CC mammogram of the left breast. 71-year-old patient.
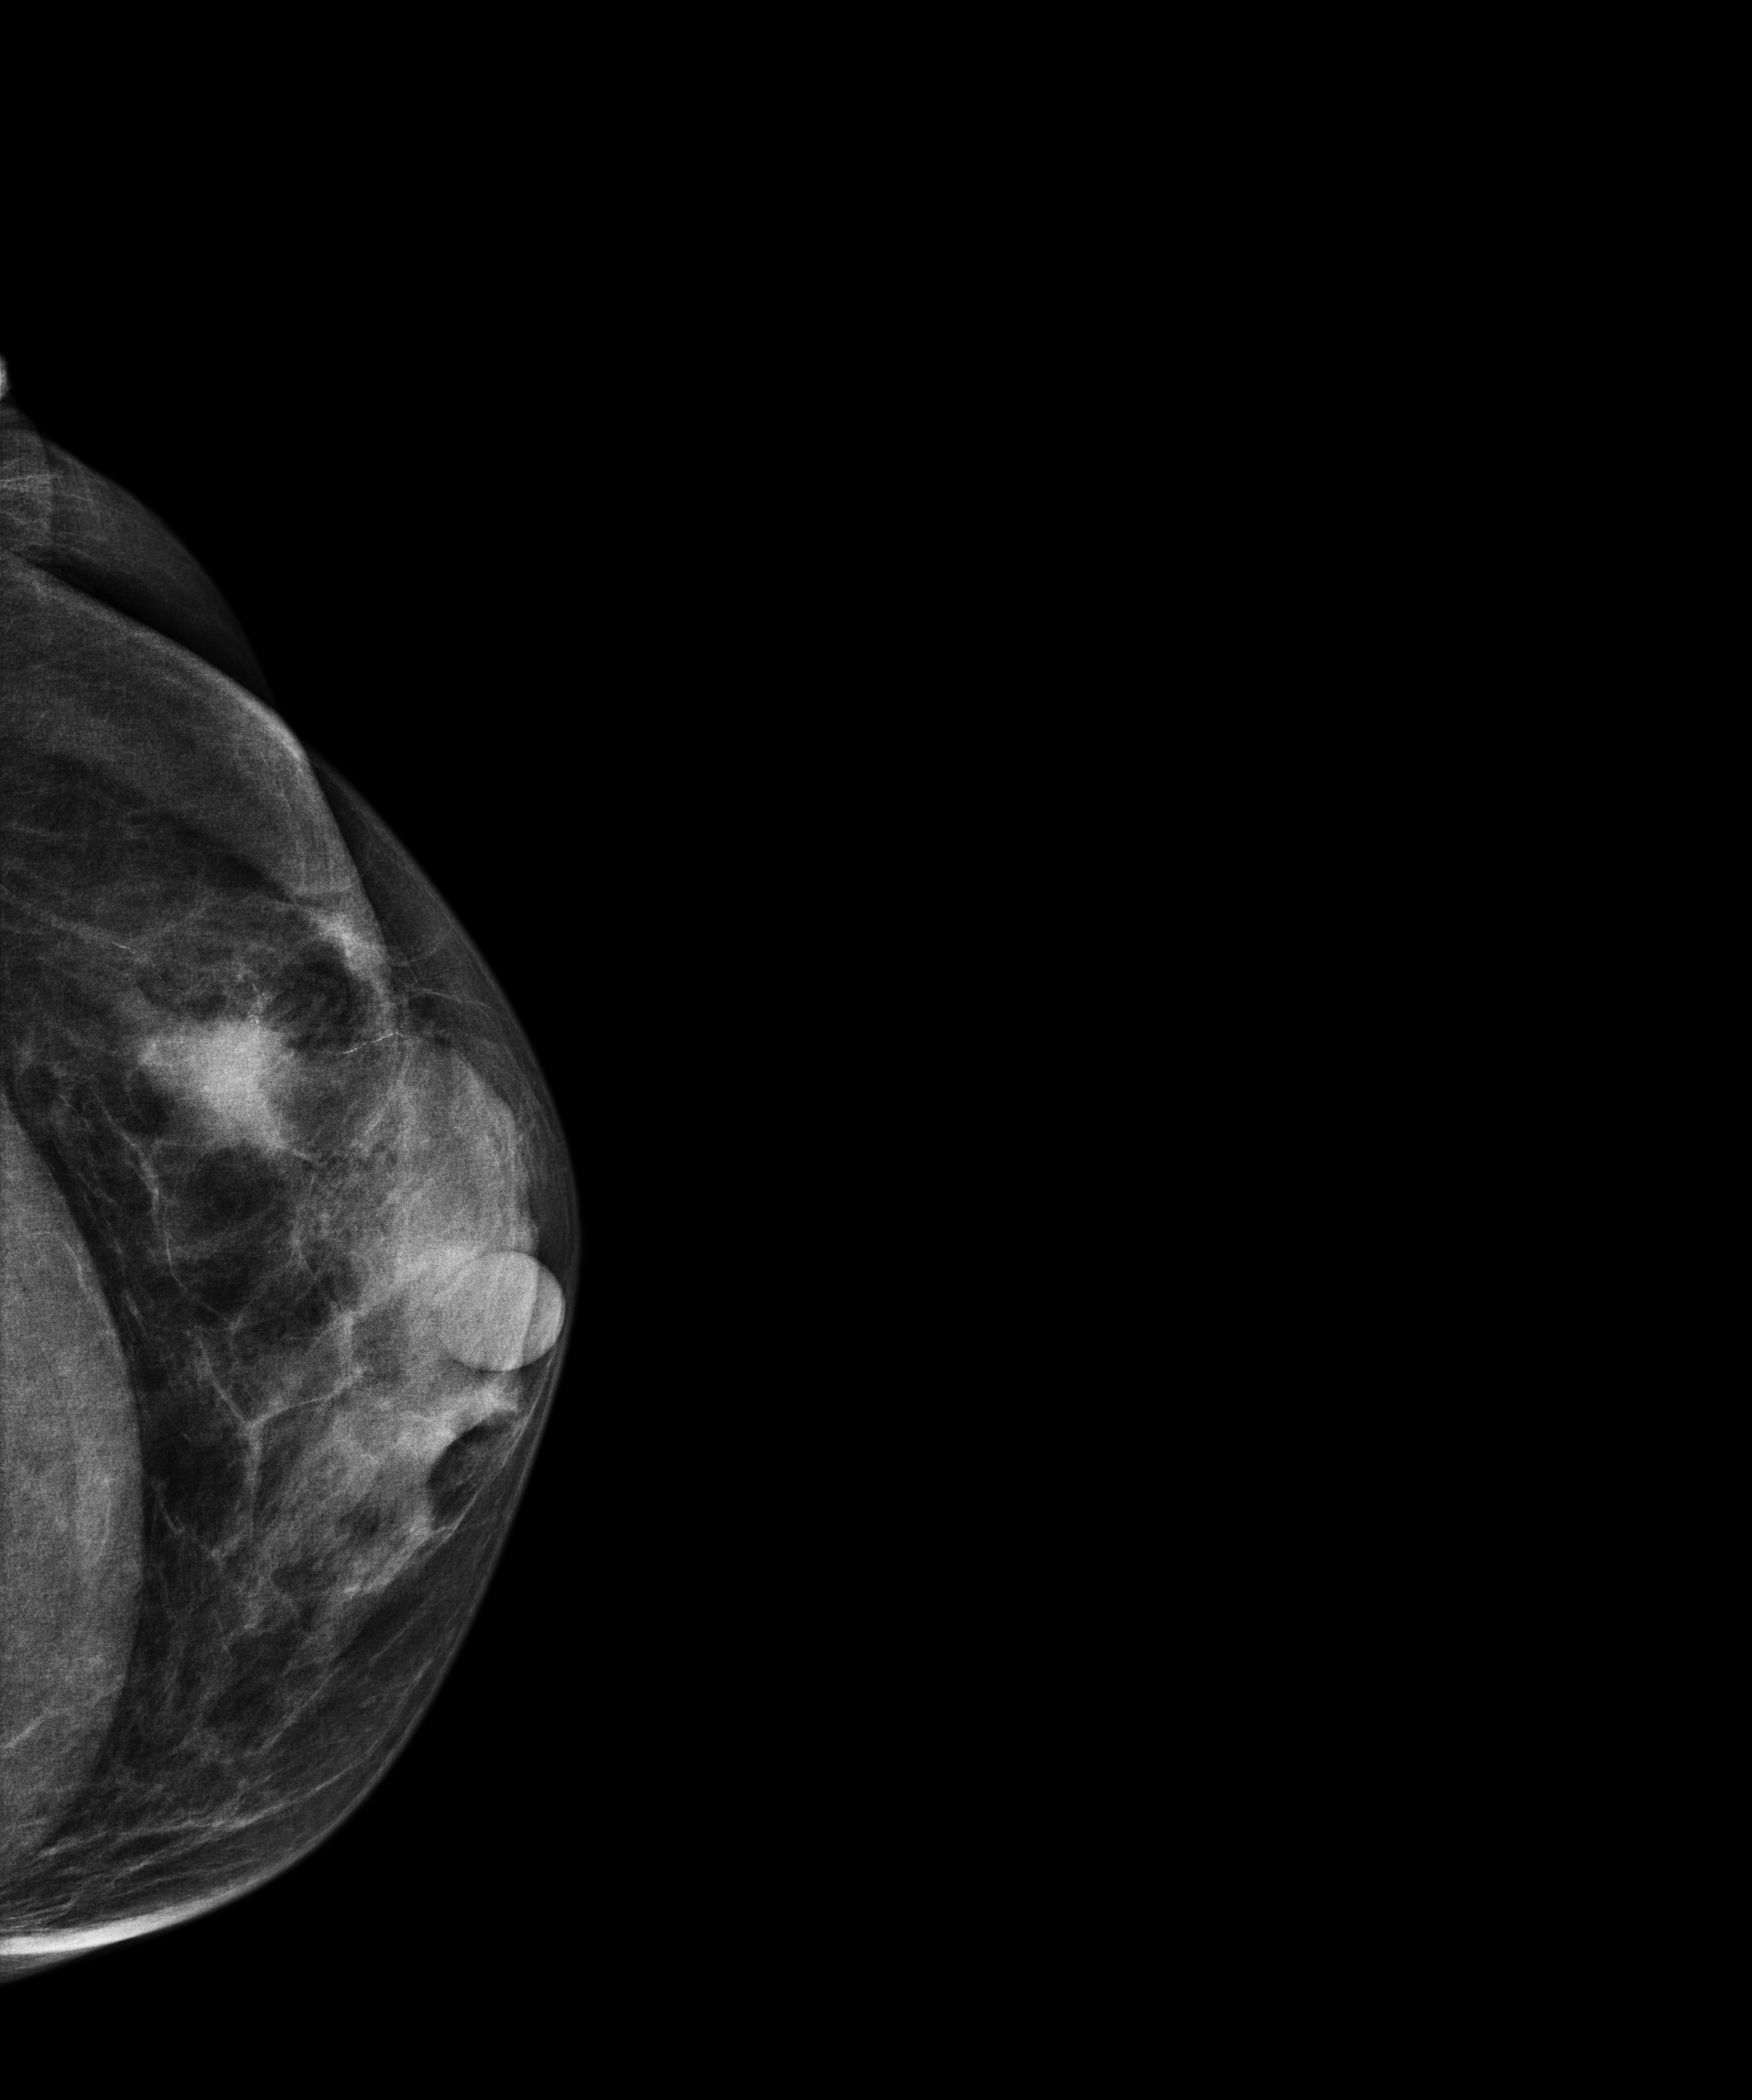
This breast has a mass, biopsy-proven malignant. Molecular subtype: luminal B.